Right-breast mammogram, cranio-caudal. 49-year-old patient.
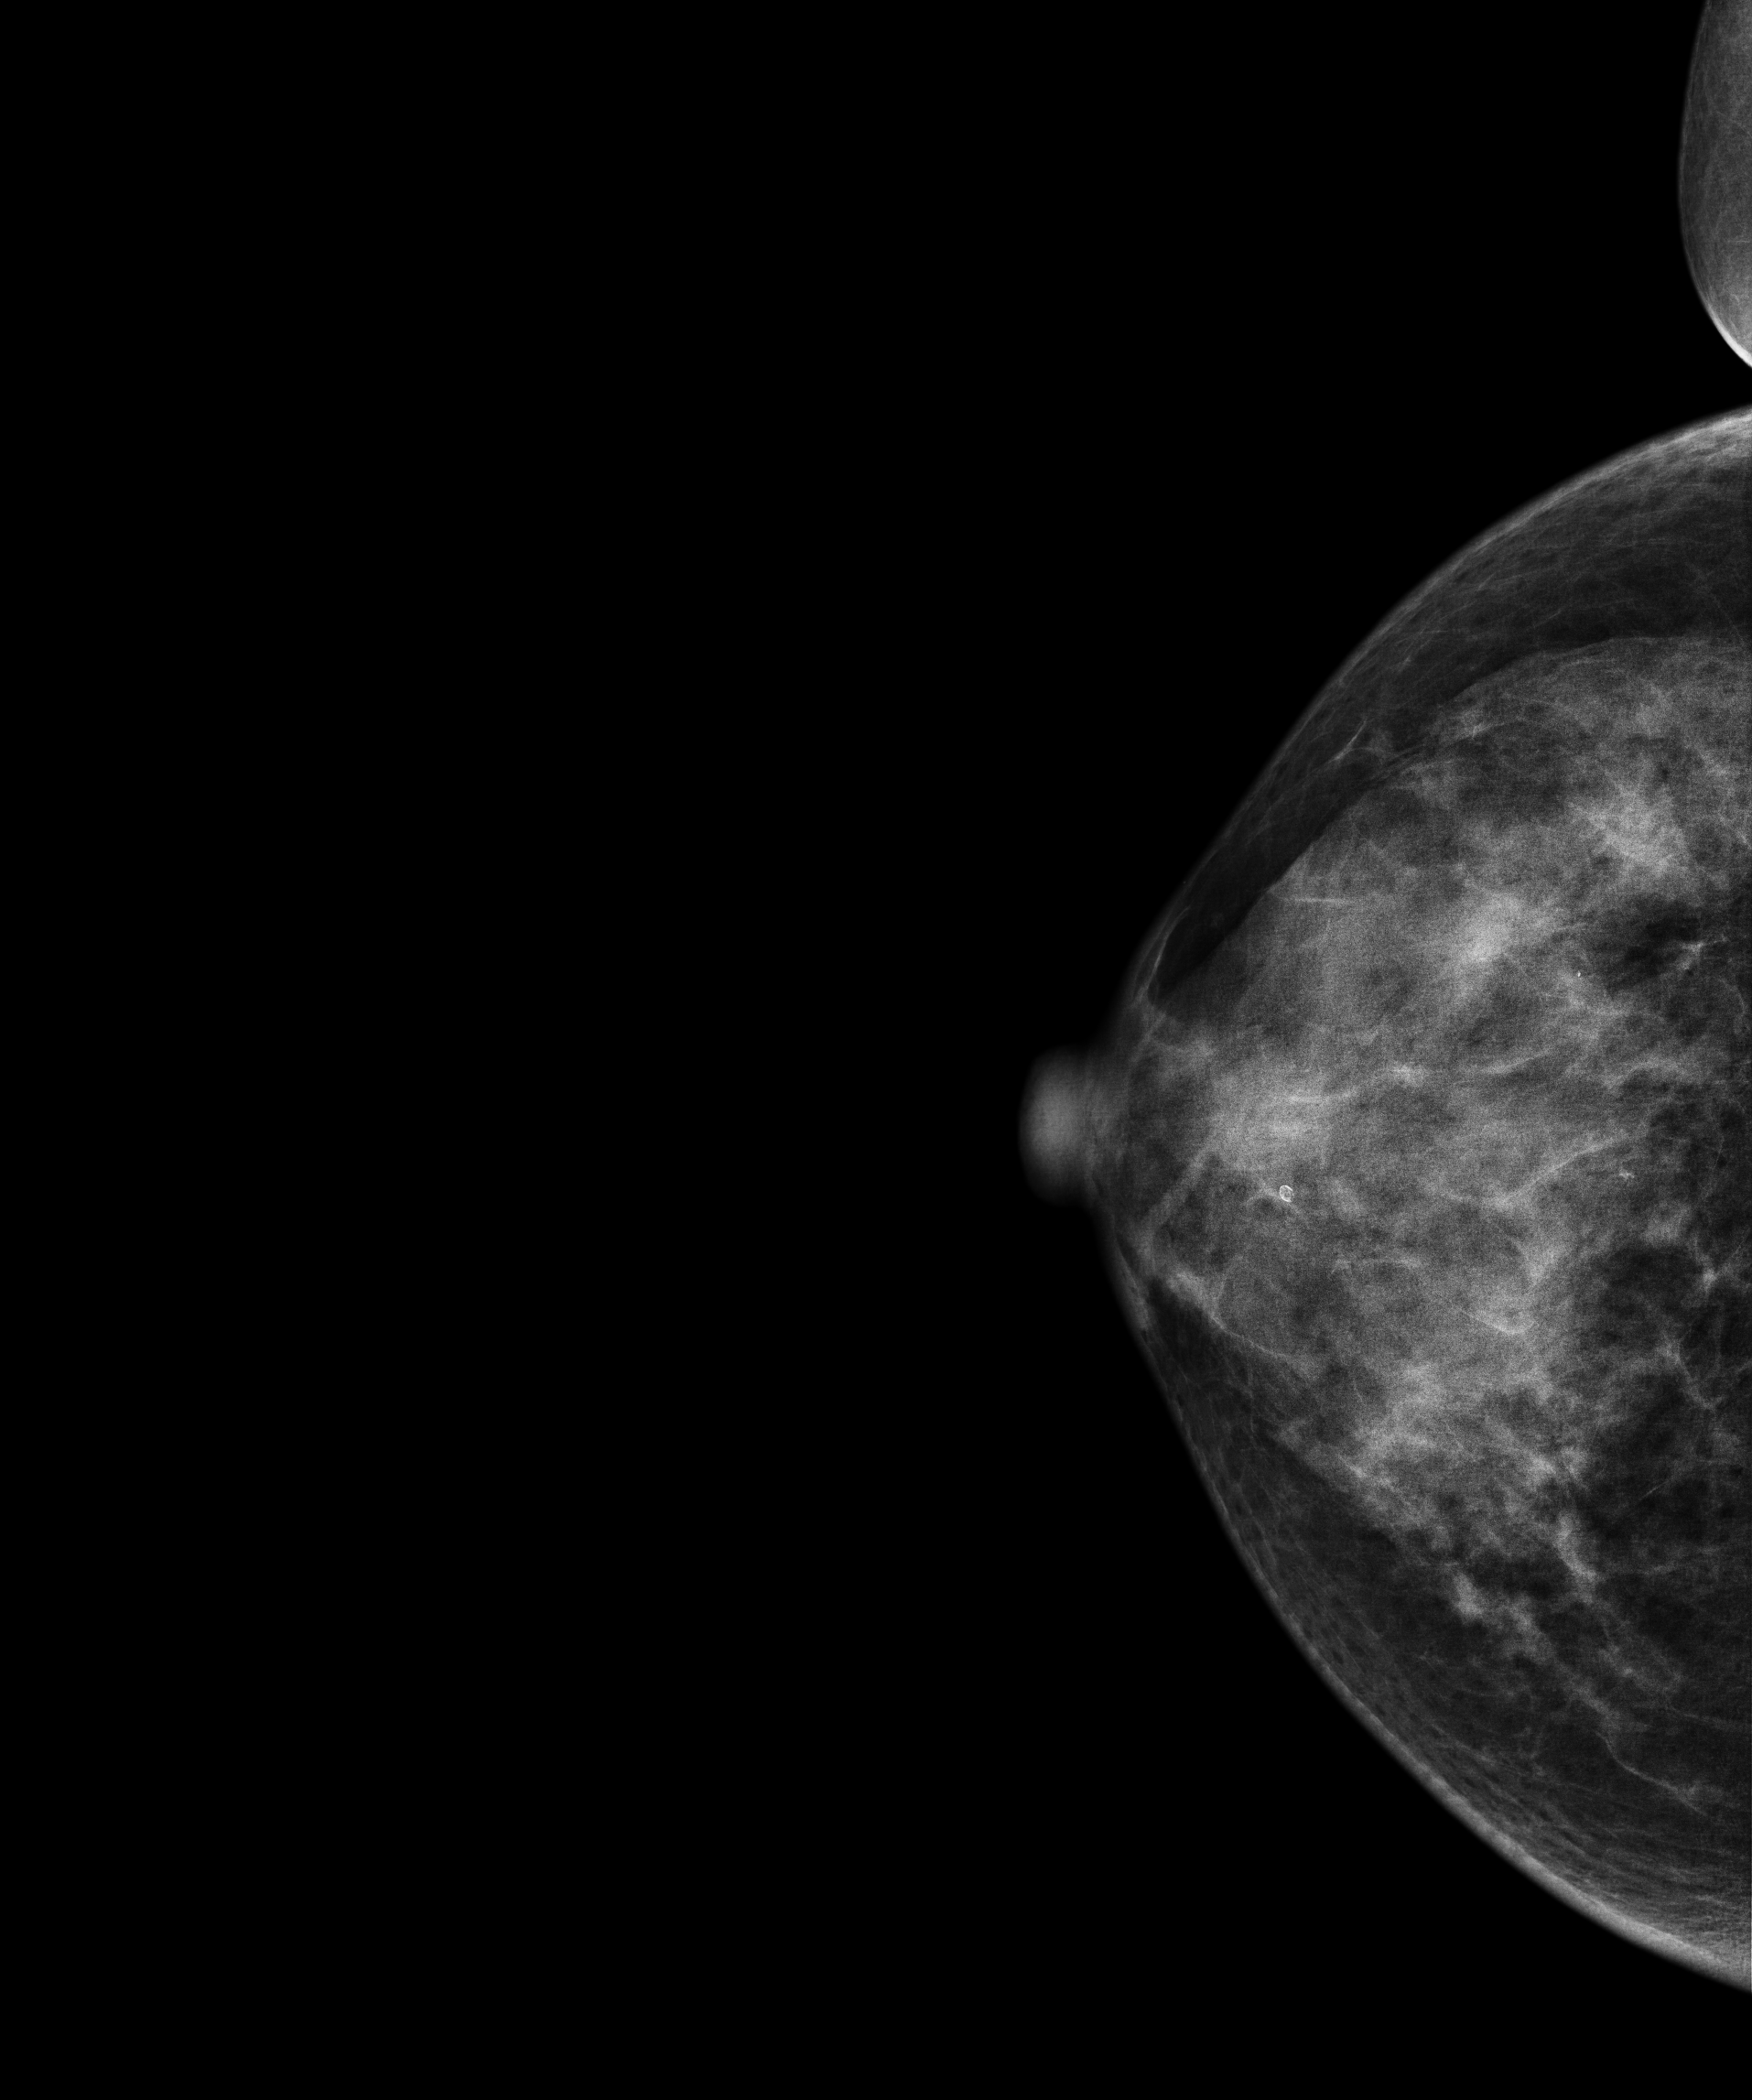
Contralateral breast — no documented abnormality on this side.